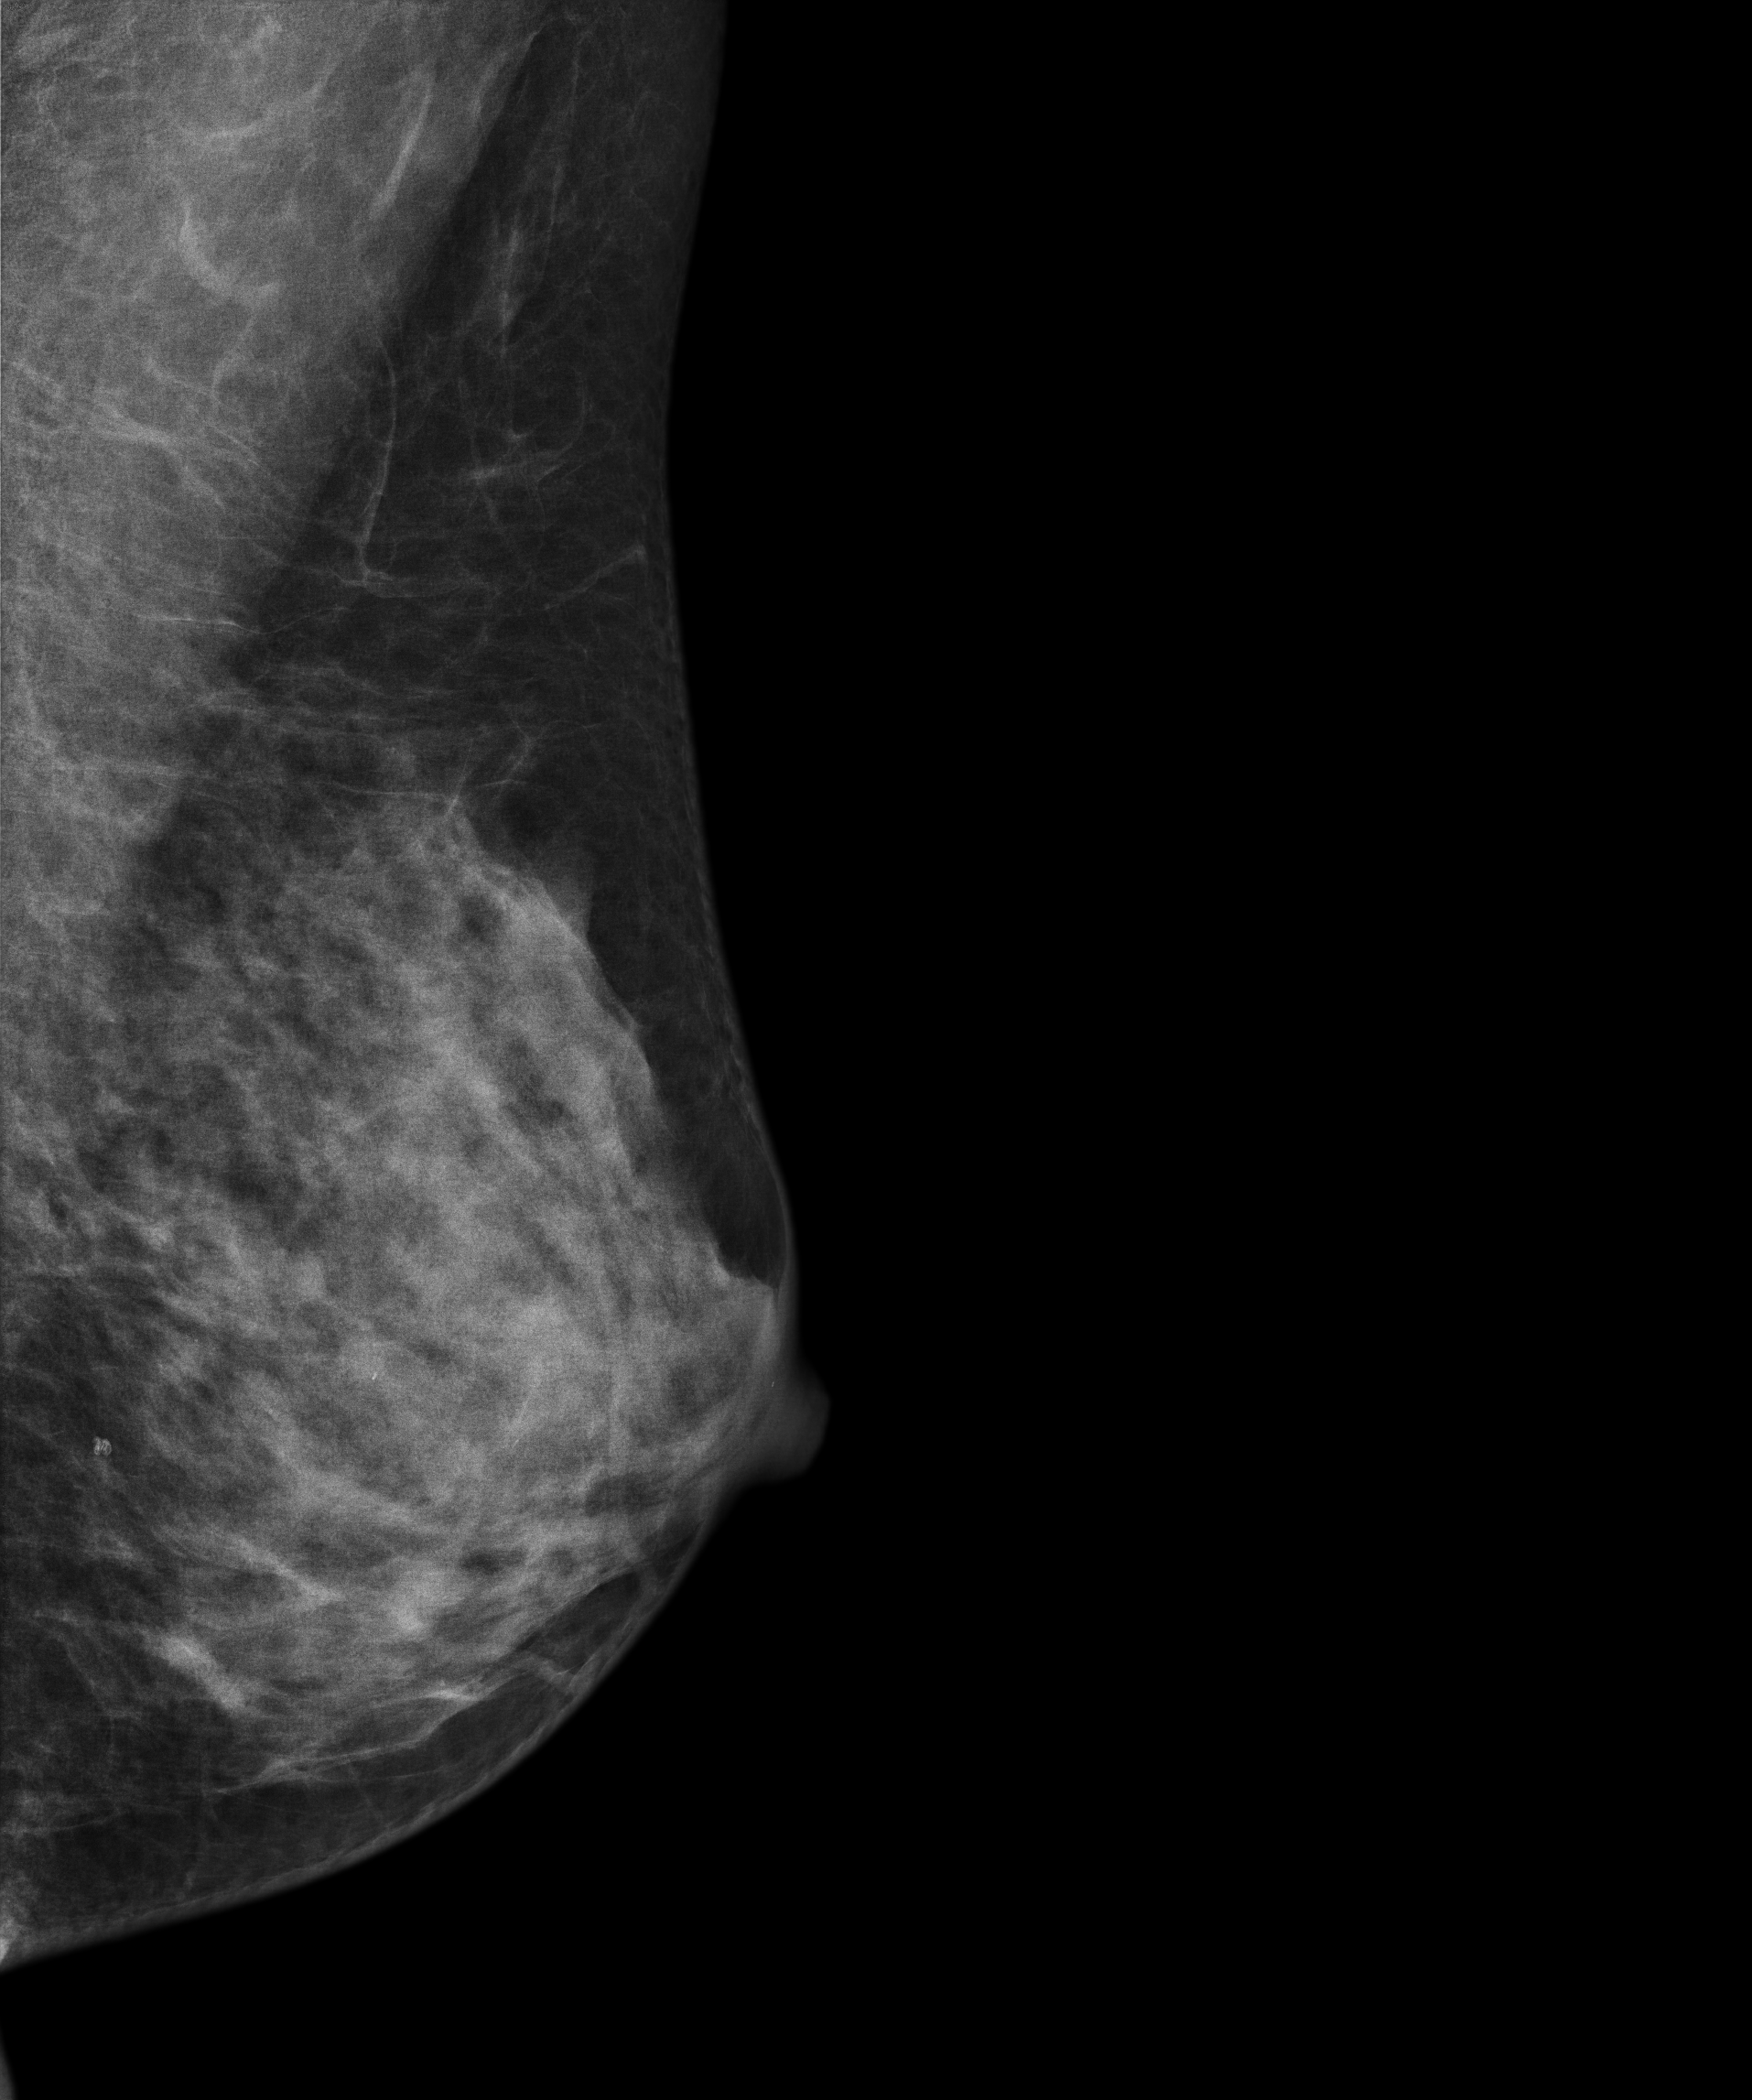
Digital mammography. Left breast, medio-lateral oblique projection. Patient age 52.
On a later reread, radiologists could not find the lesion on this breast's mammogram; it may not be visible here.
This breast has a mass and calcifications, pathology-confirmed benign.